Mammogram — left medio-lateral oblique. 69 y/o patient.
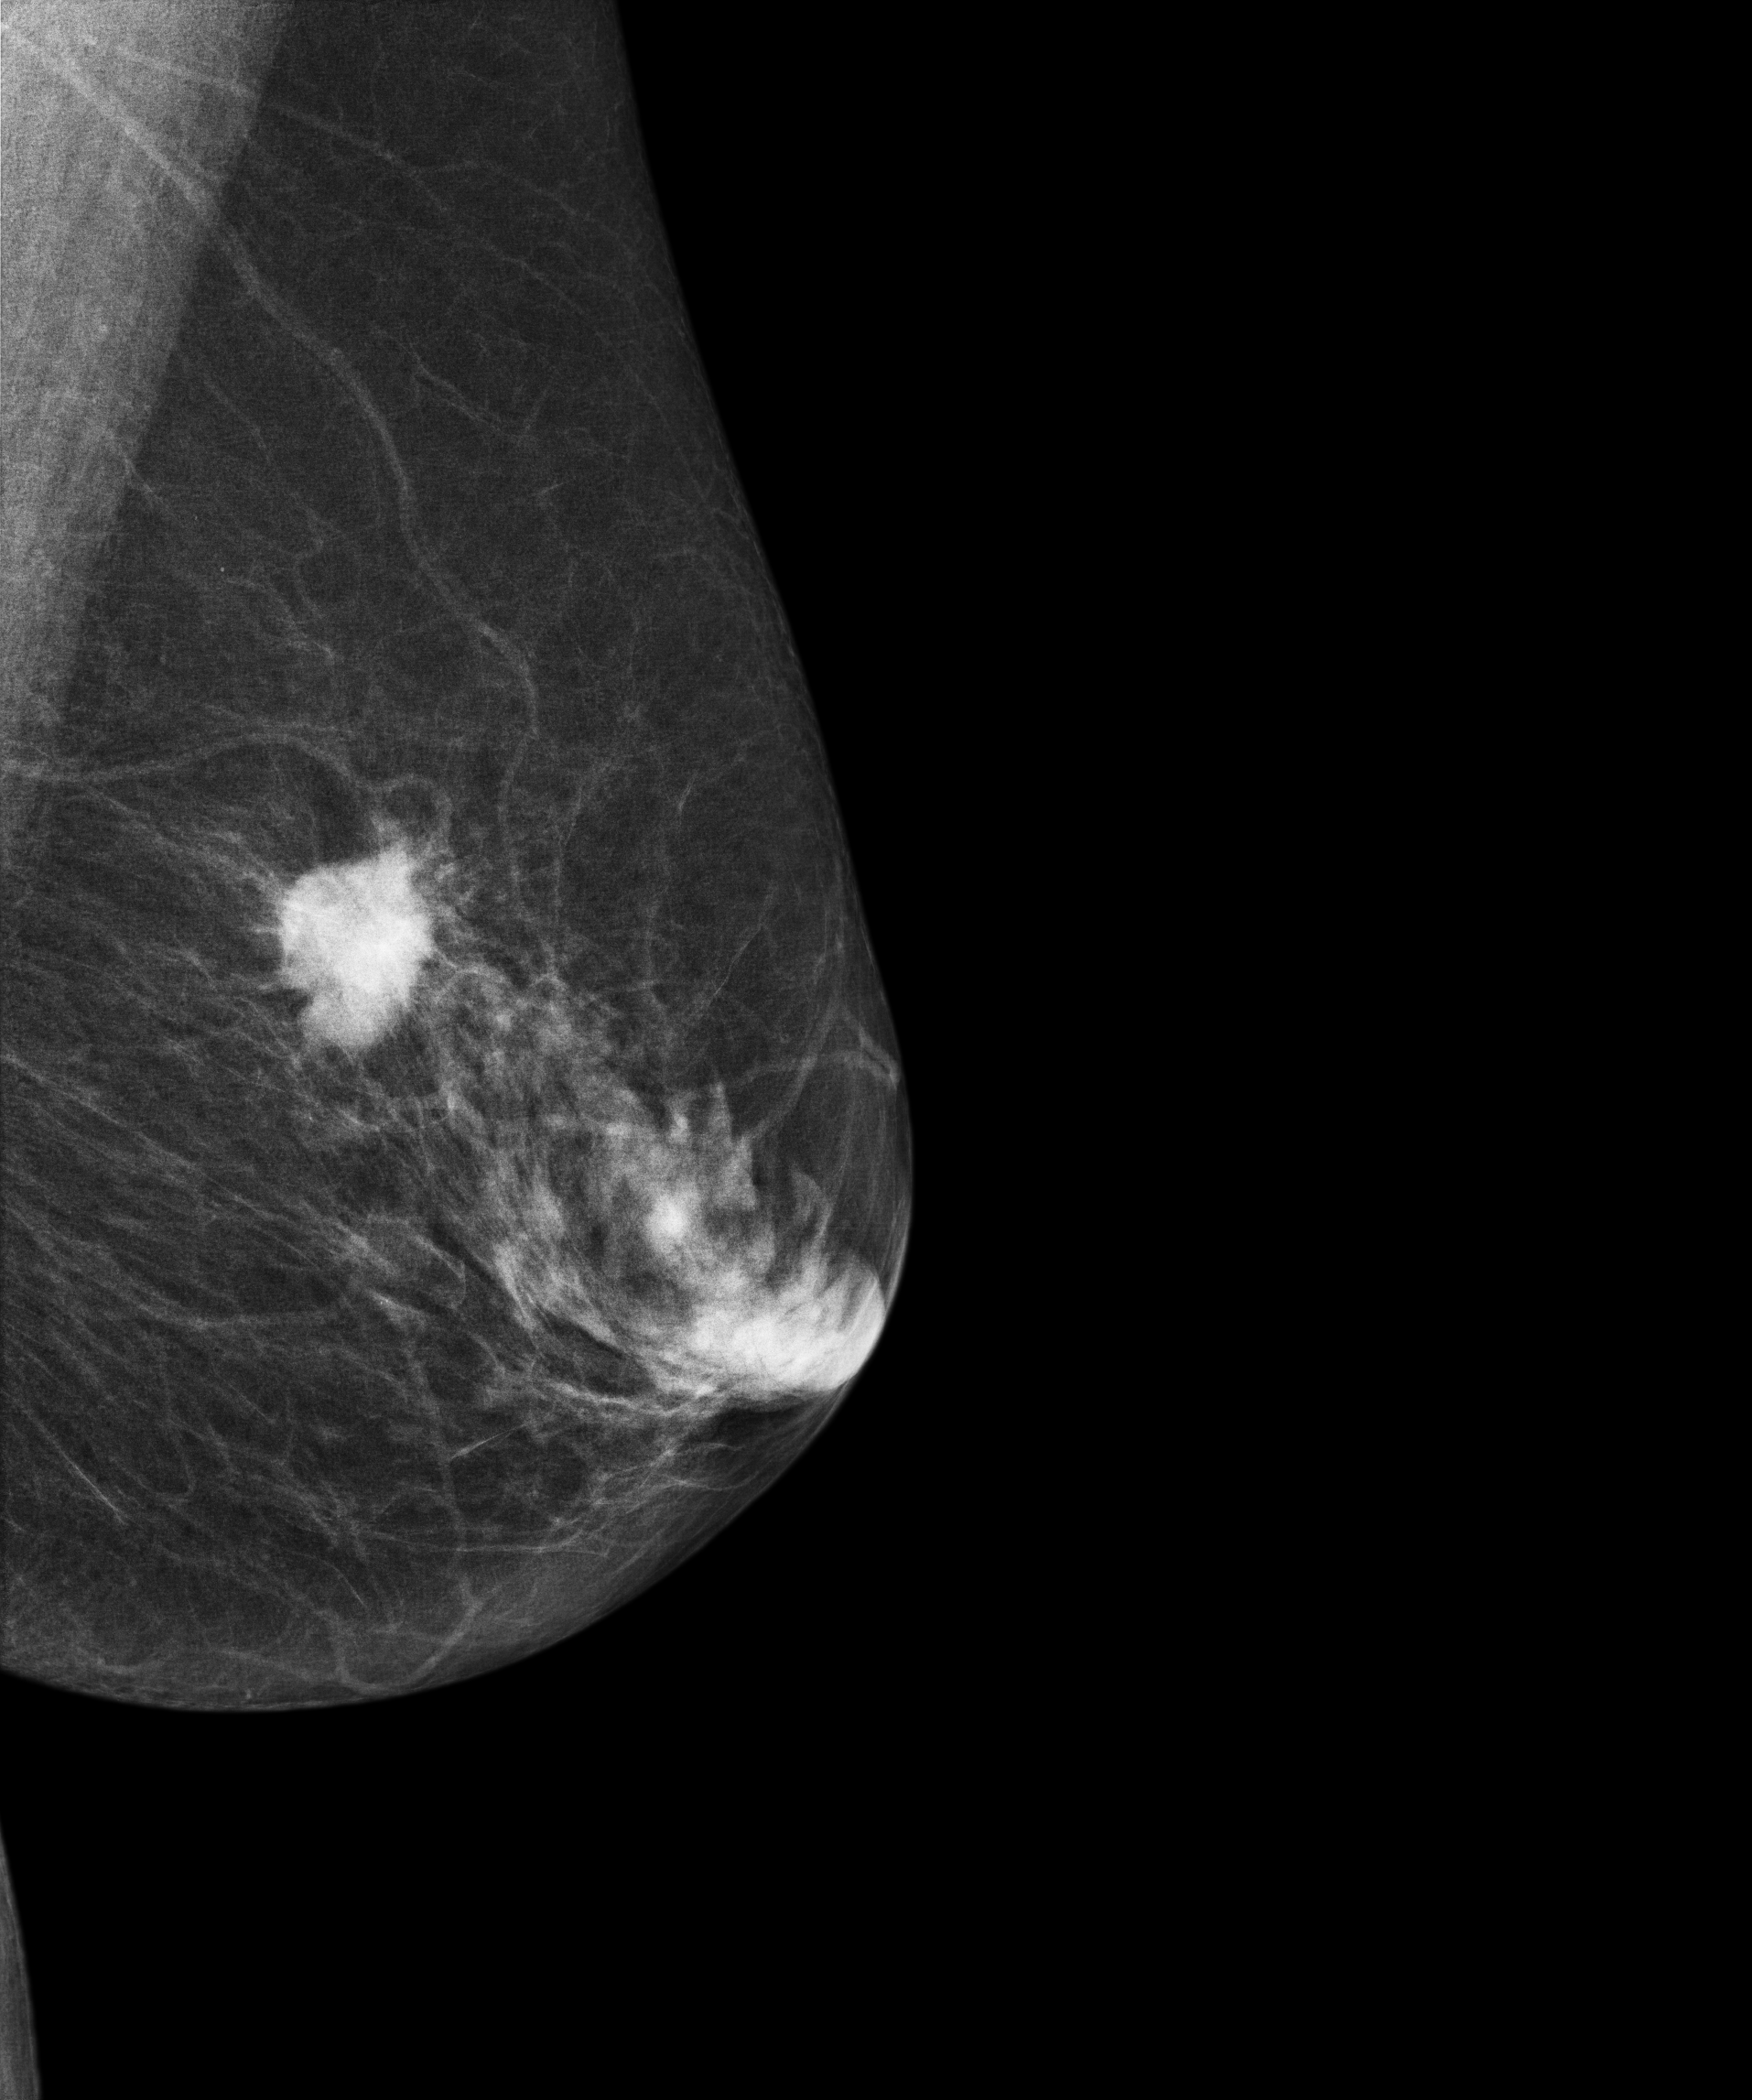
This breast has a mass, histologically confirmed malignant. Molecular subtype: luminal A.